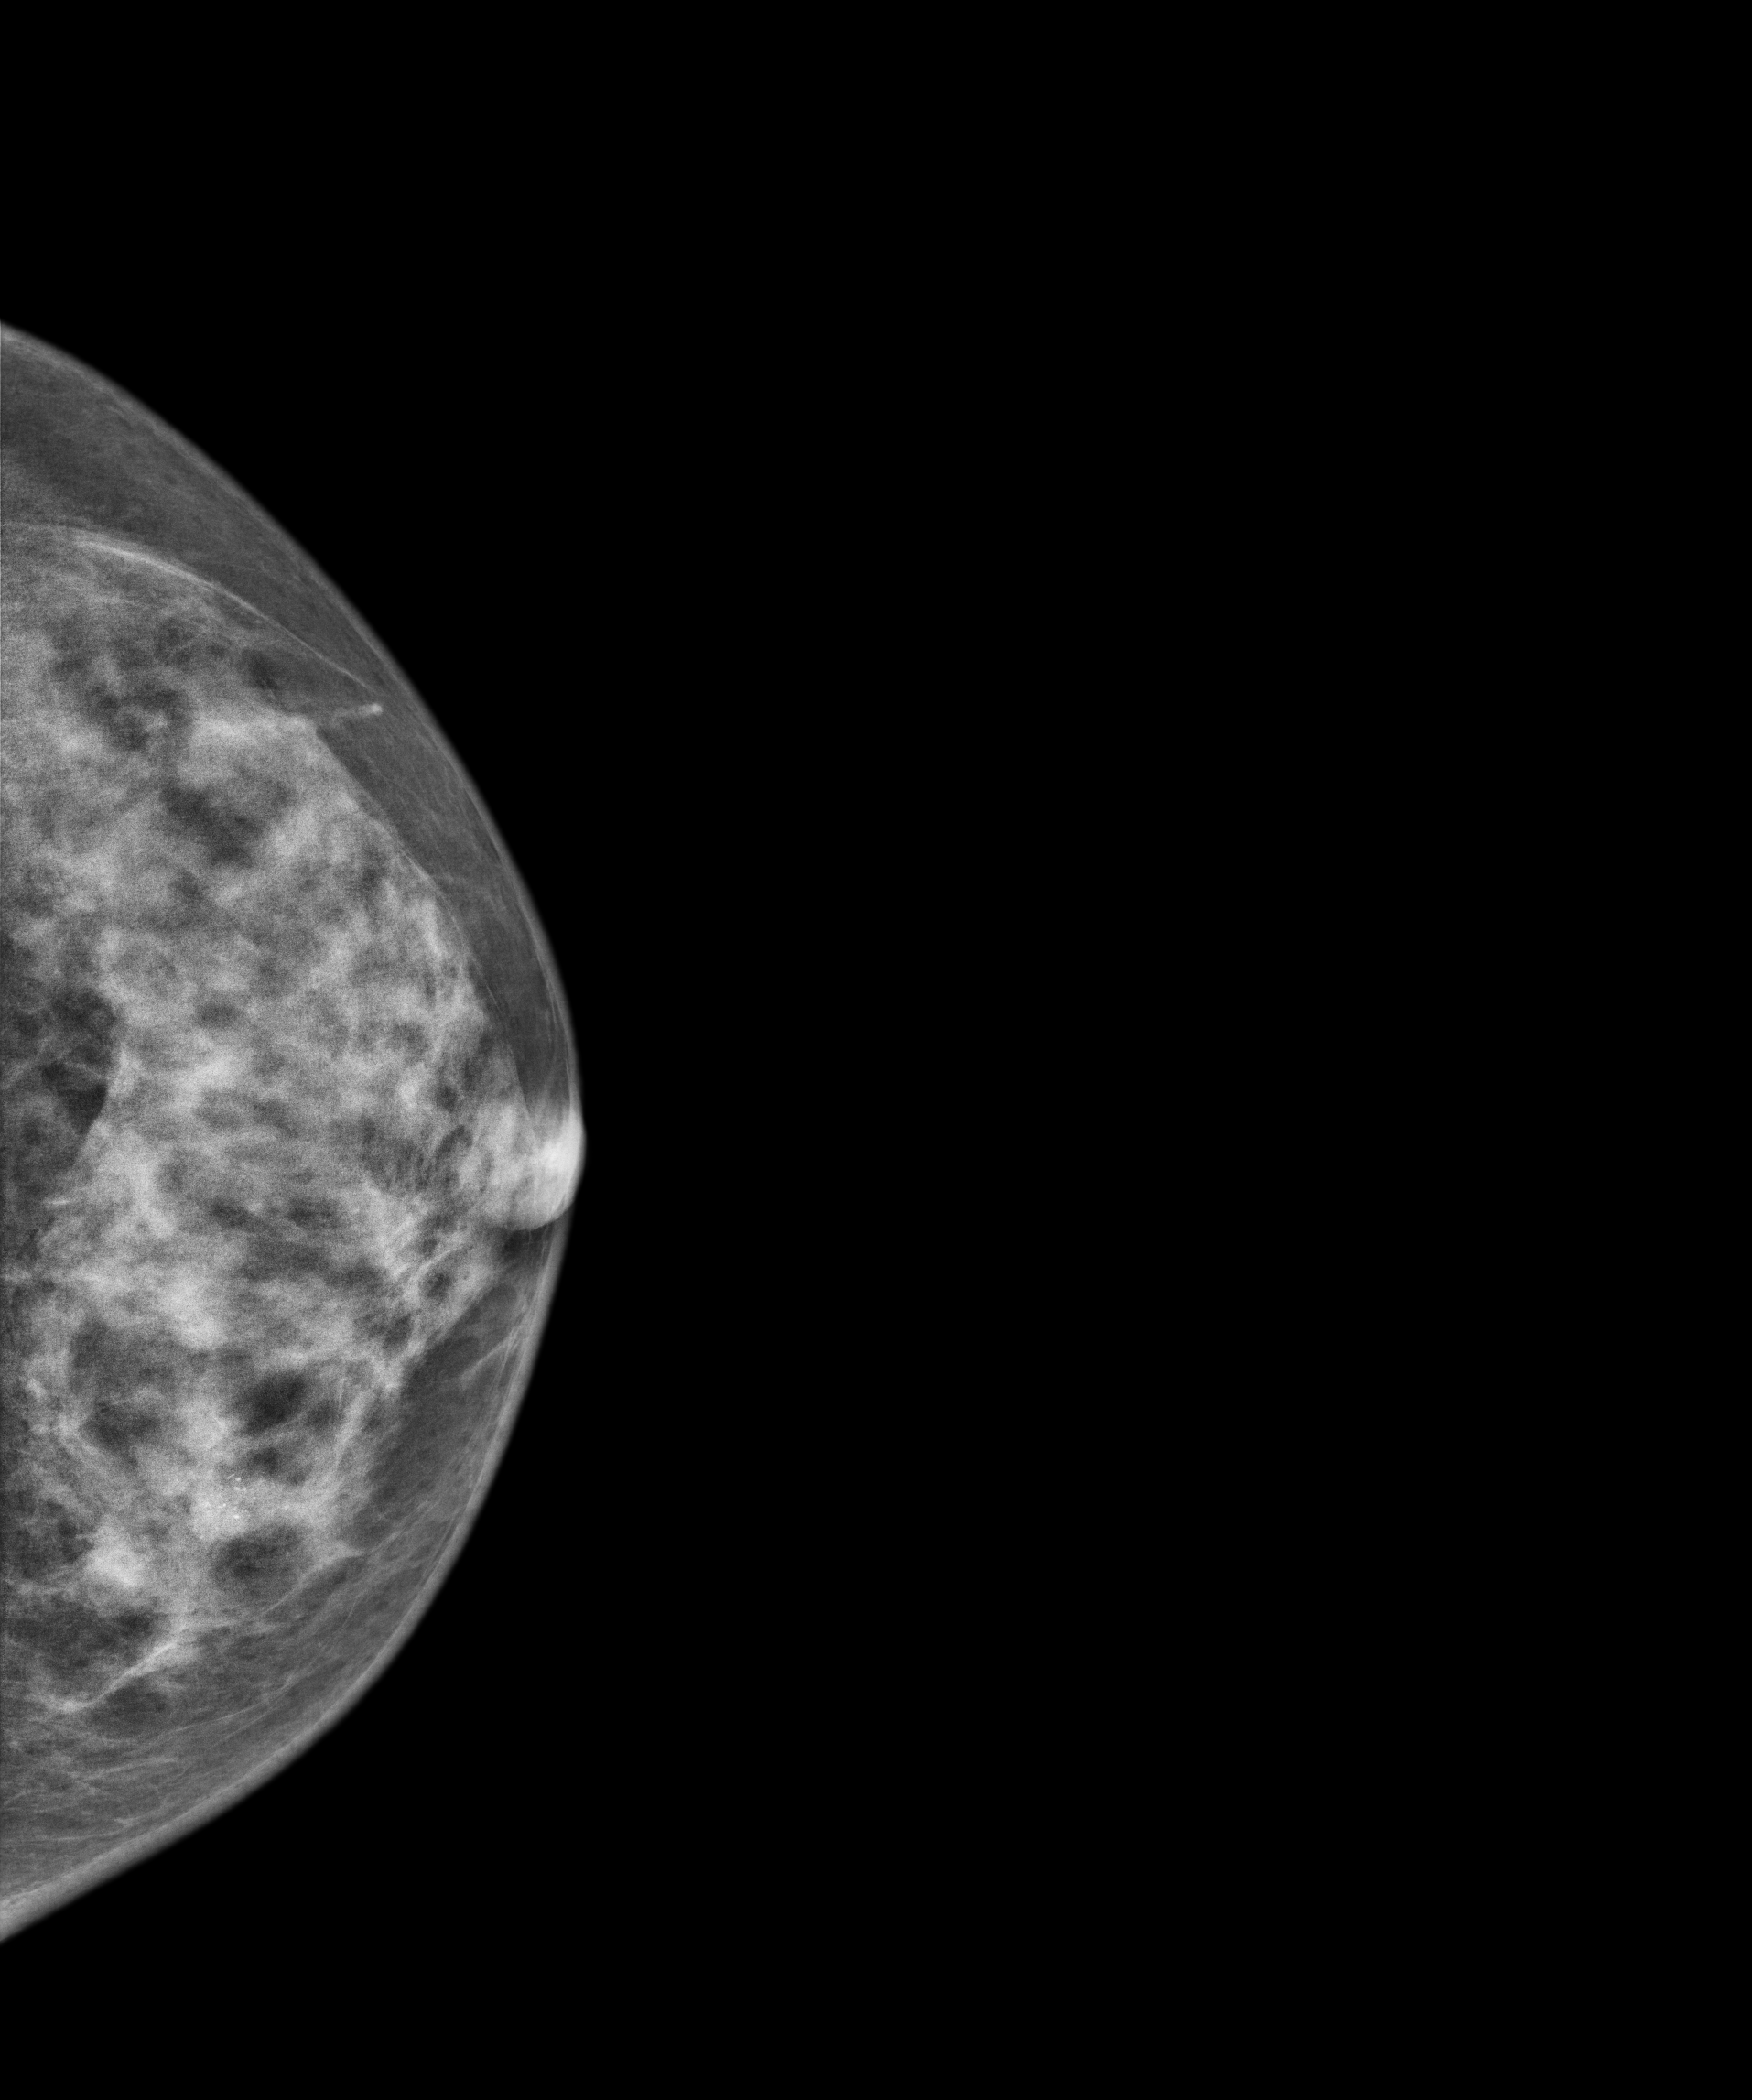
Cranio-caudal mammogram of the left breast. 39-year-old patient.
This breast has calcifications, pathology-confirmed malignant.